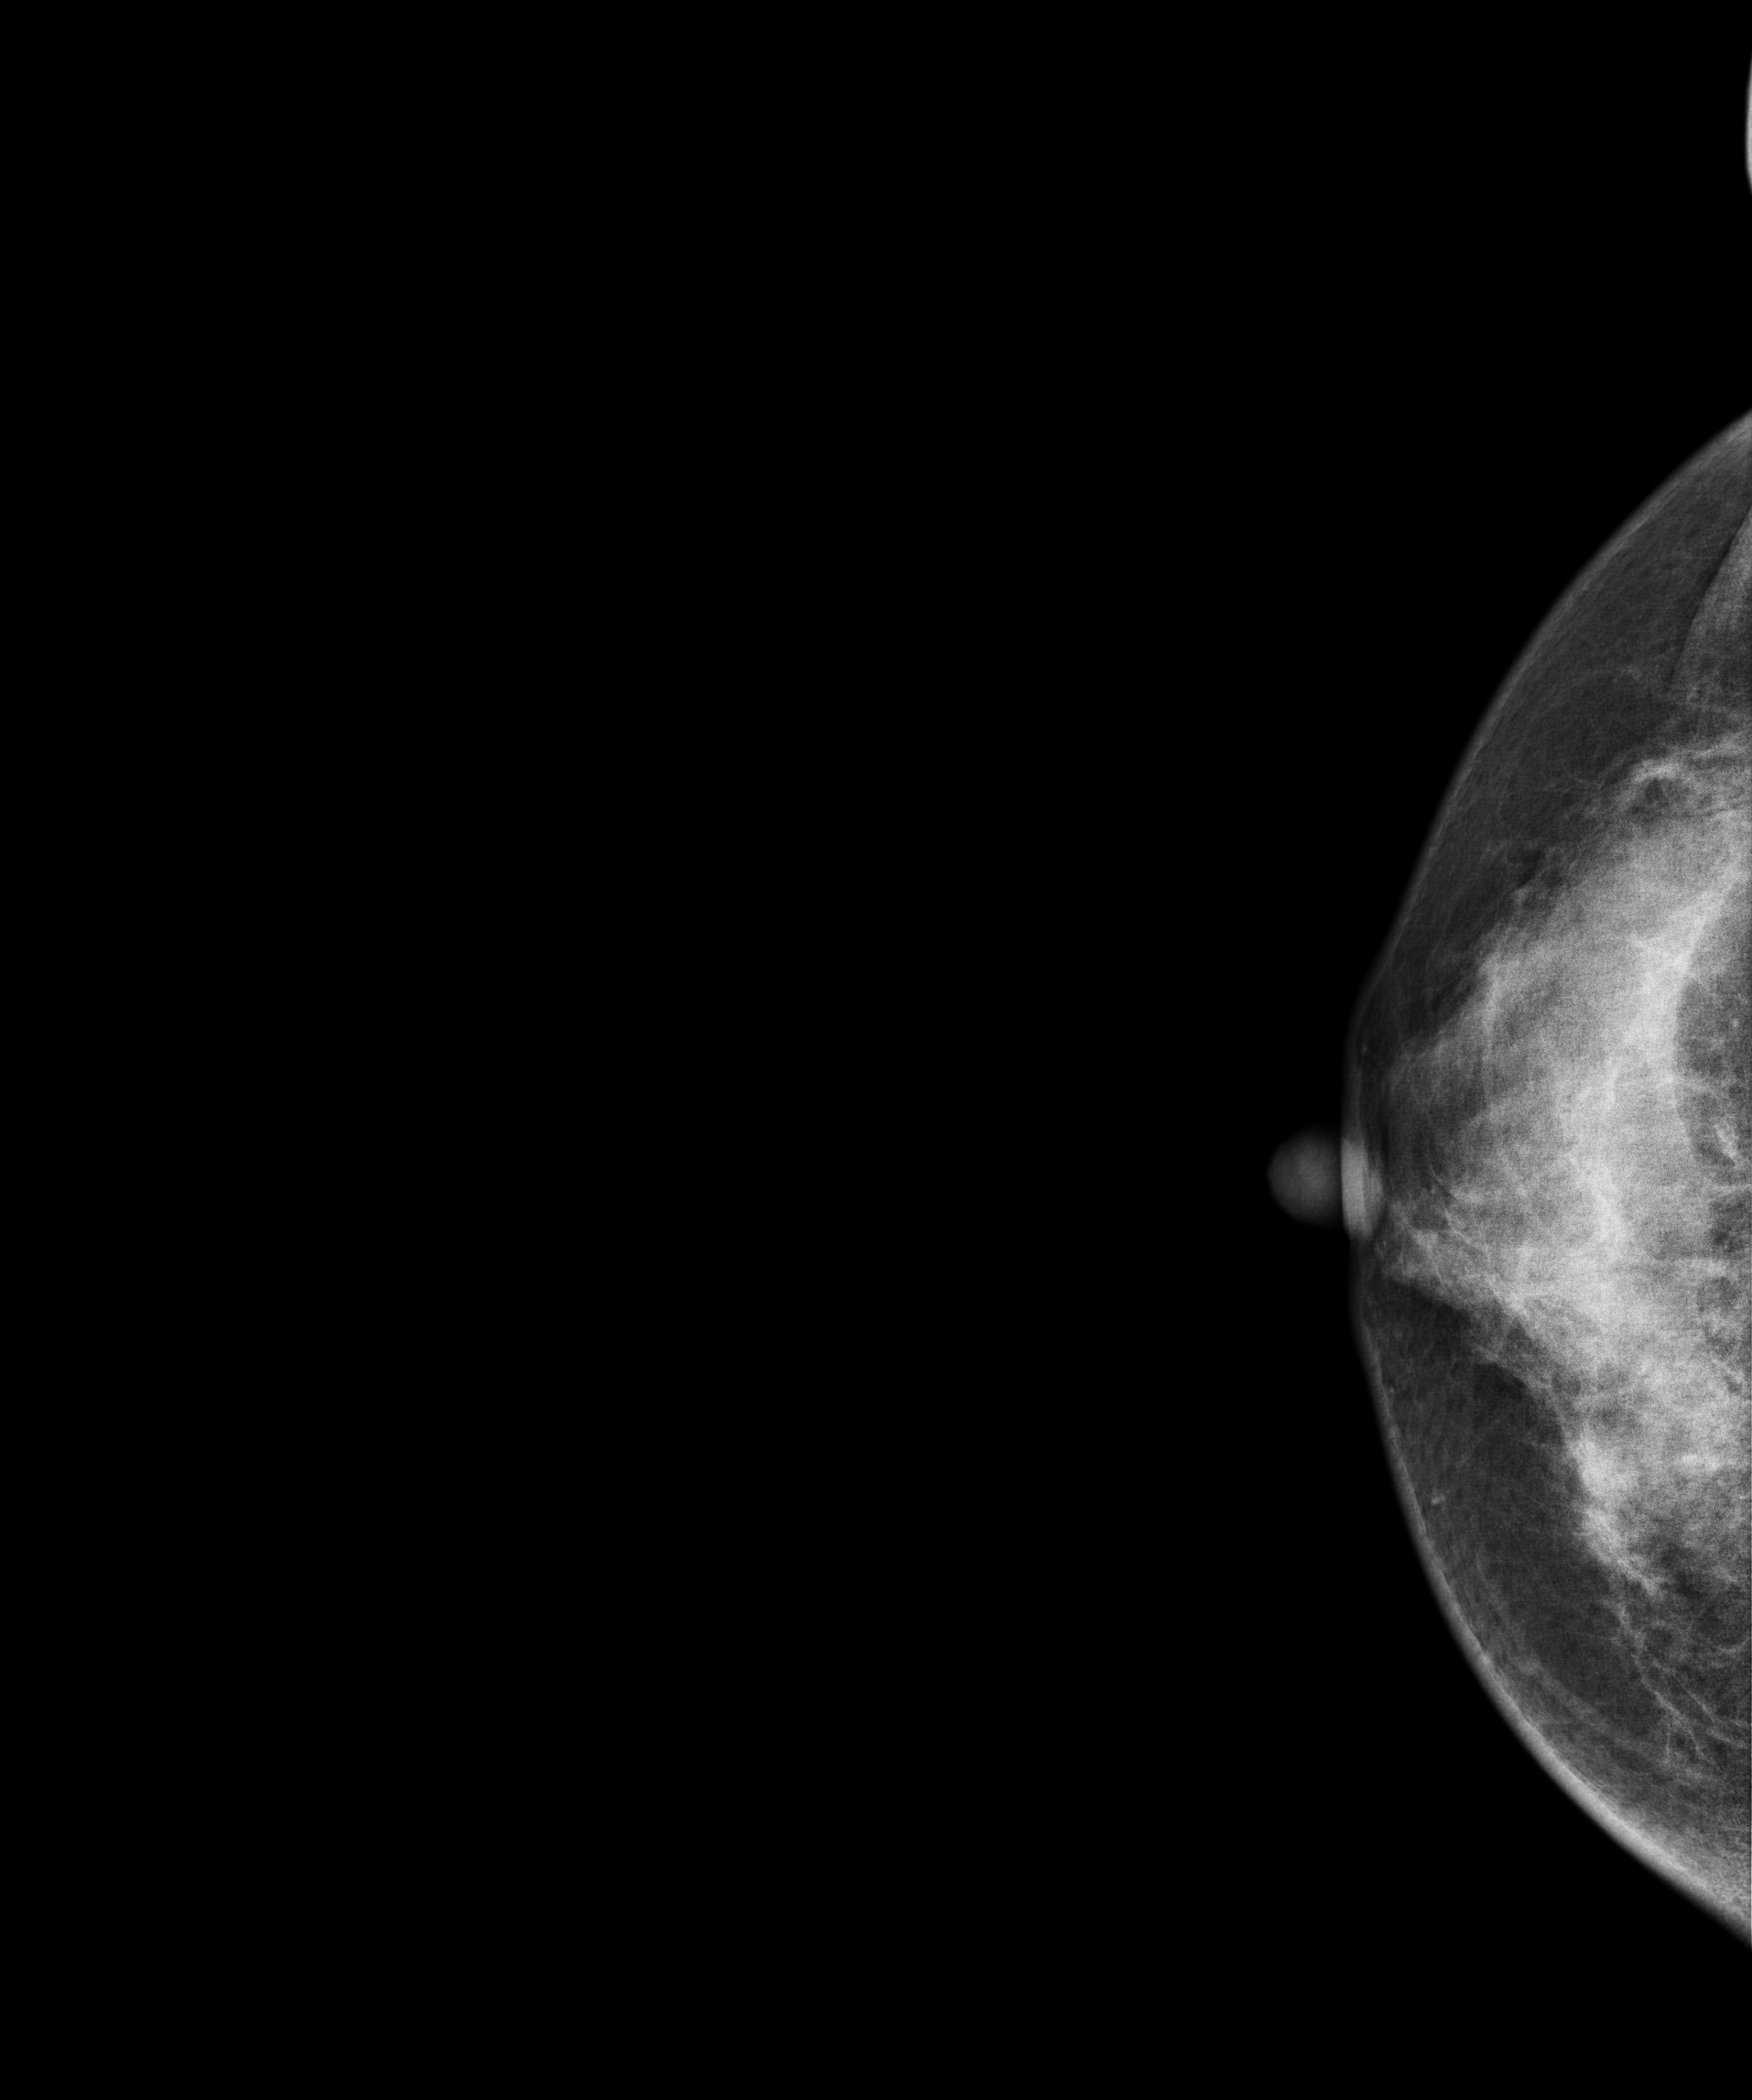
Digital mammography. Right breast, cranio-caudal projection. 39 y/o patient.
This breast has a mass, biopsy-confirmed benign.